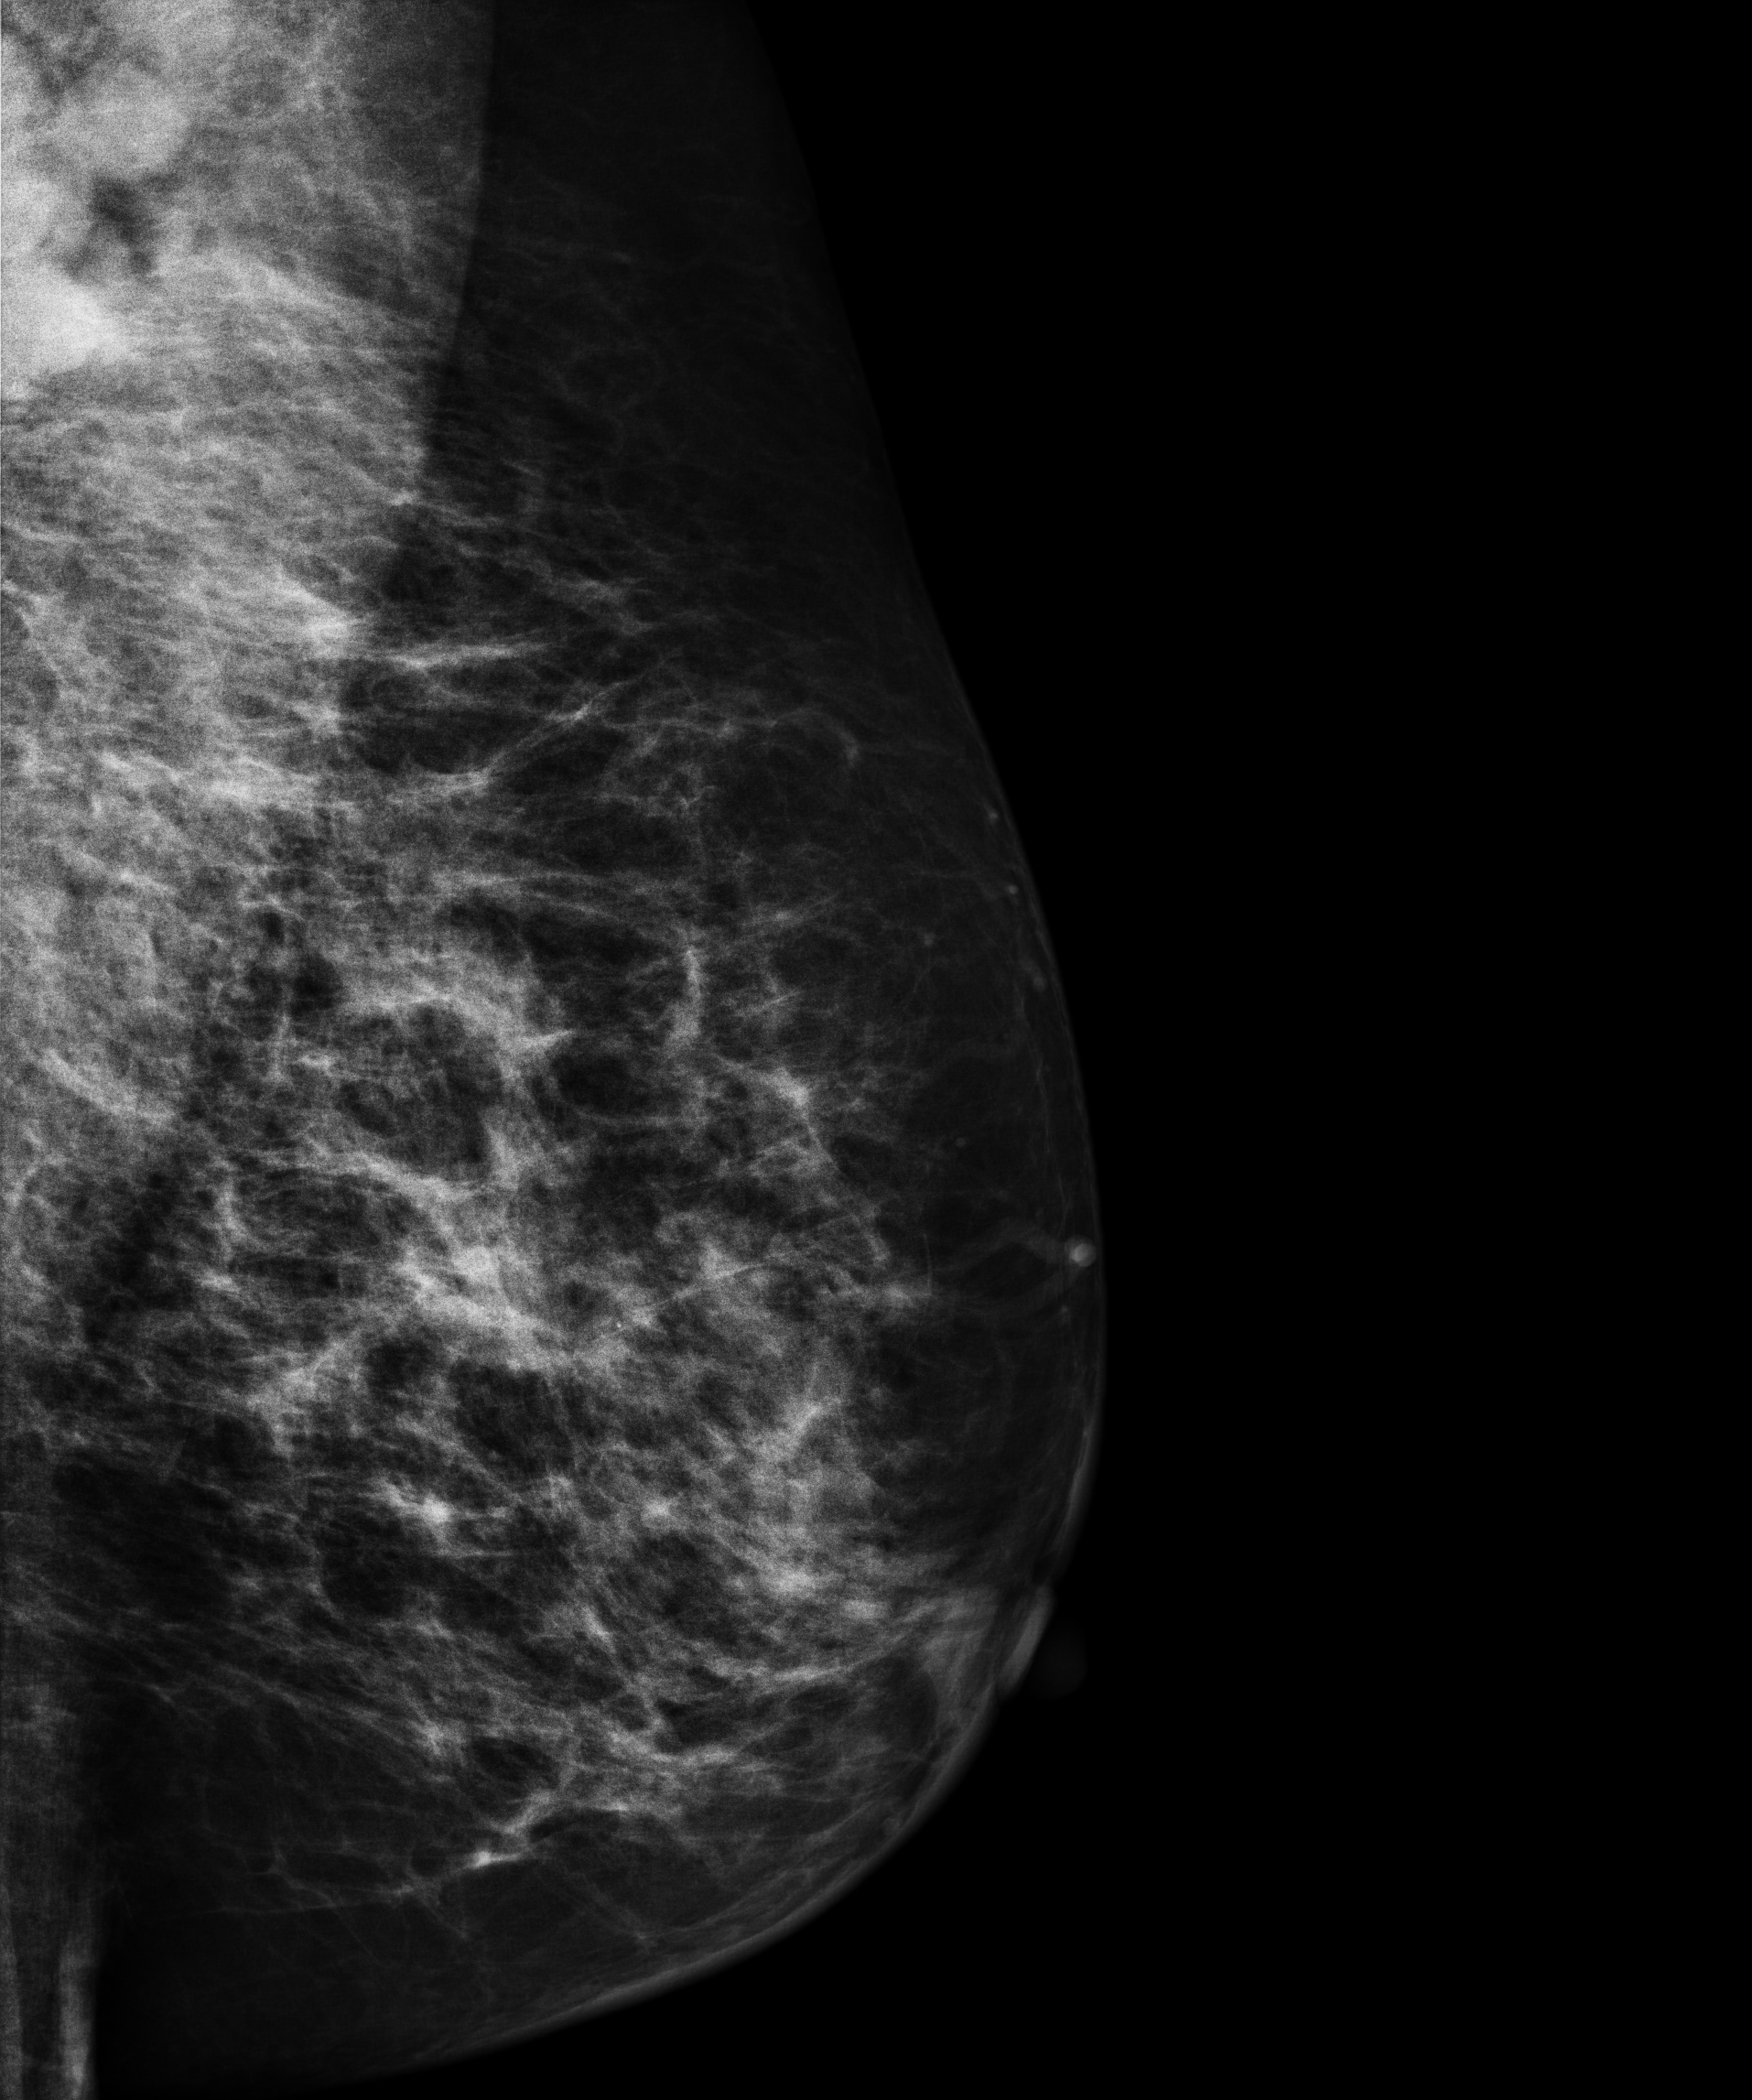
Mammogram, left breast, medio-lateral oblique view. 64-year-old patient.
This breast has a mass, histologically confirmed malignant. Molecular subtype: triple-negative.